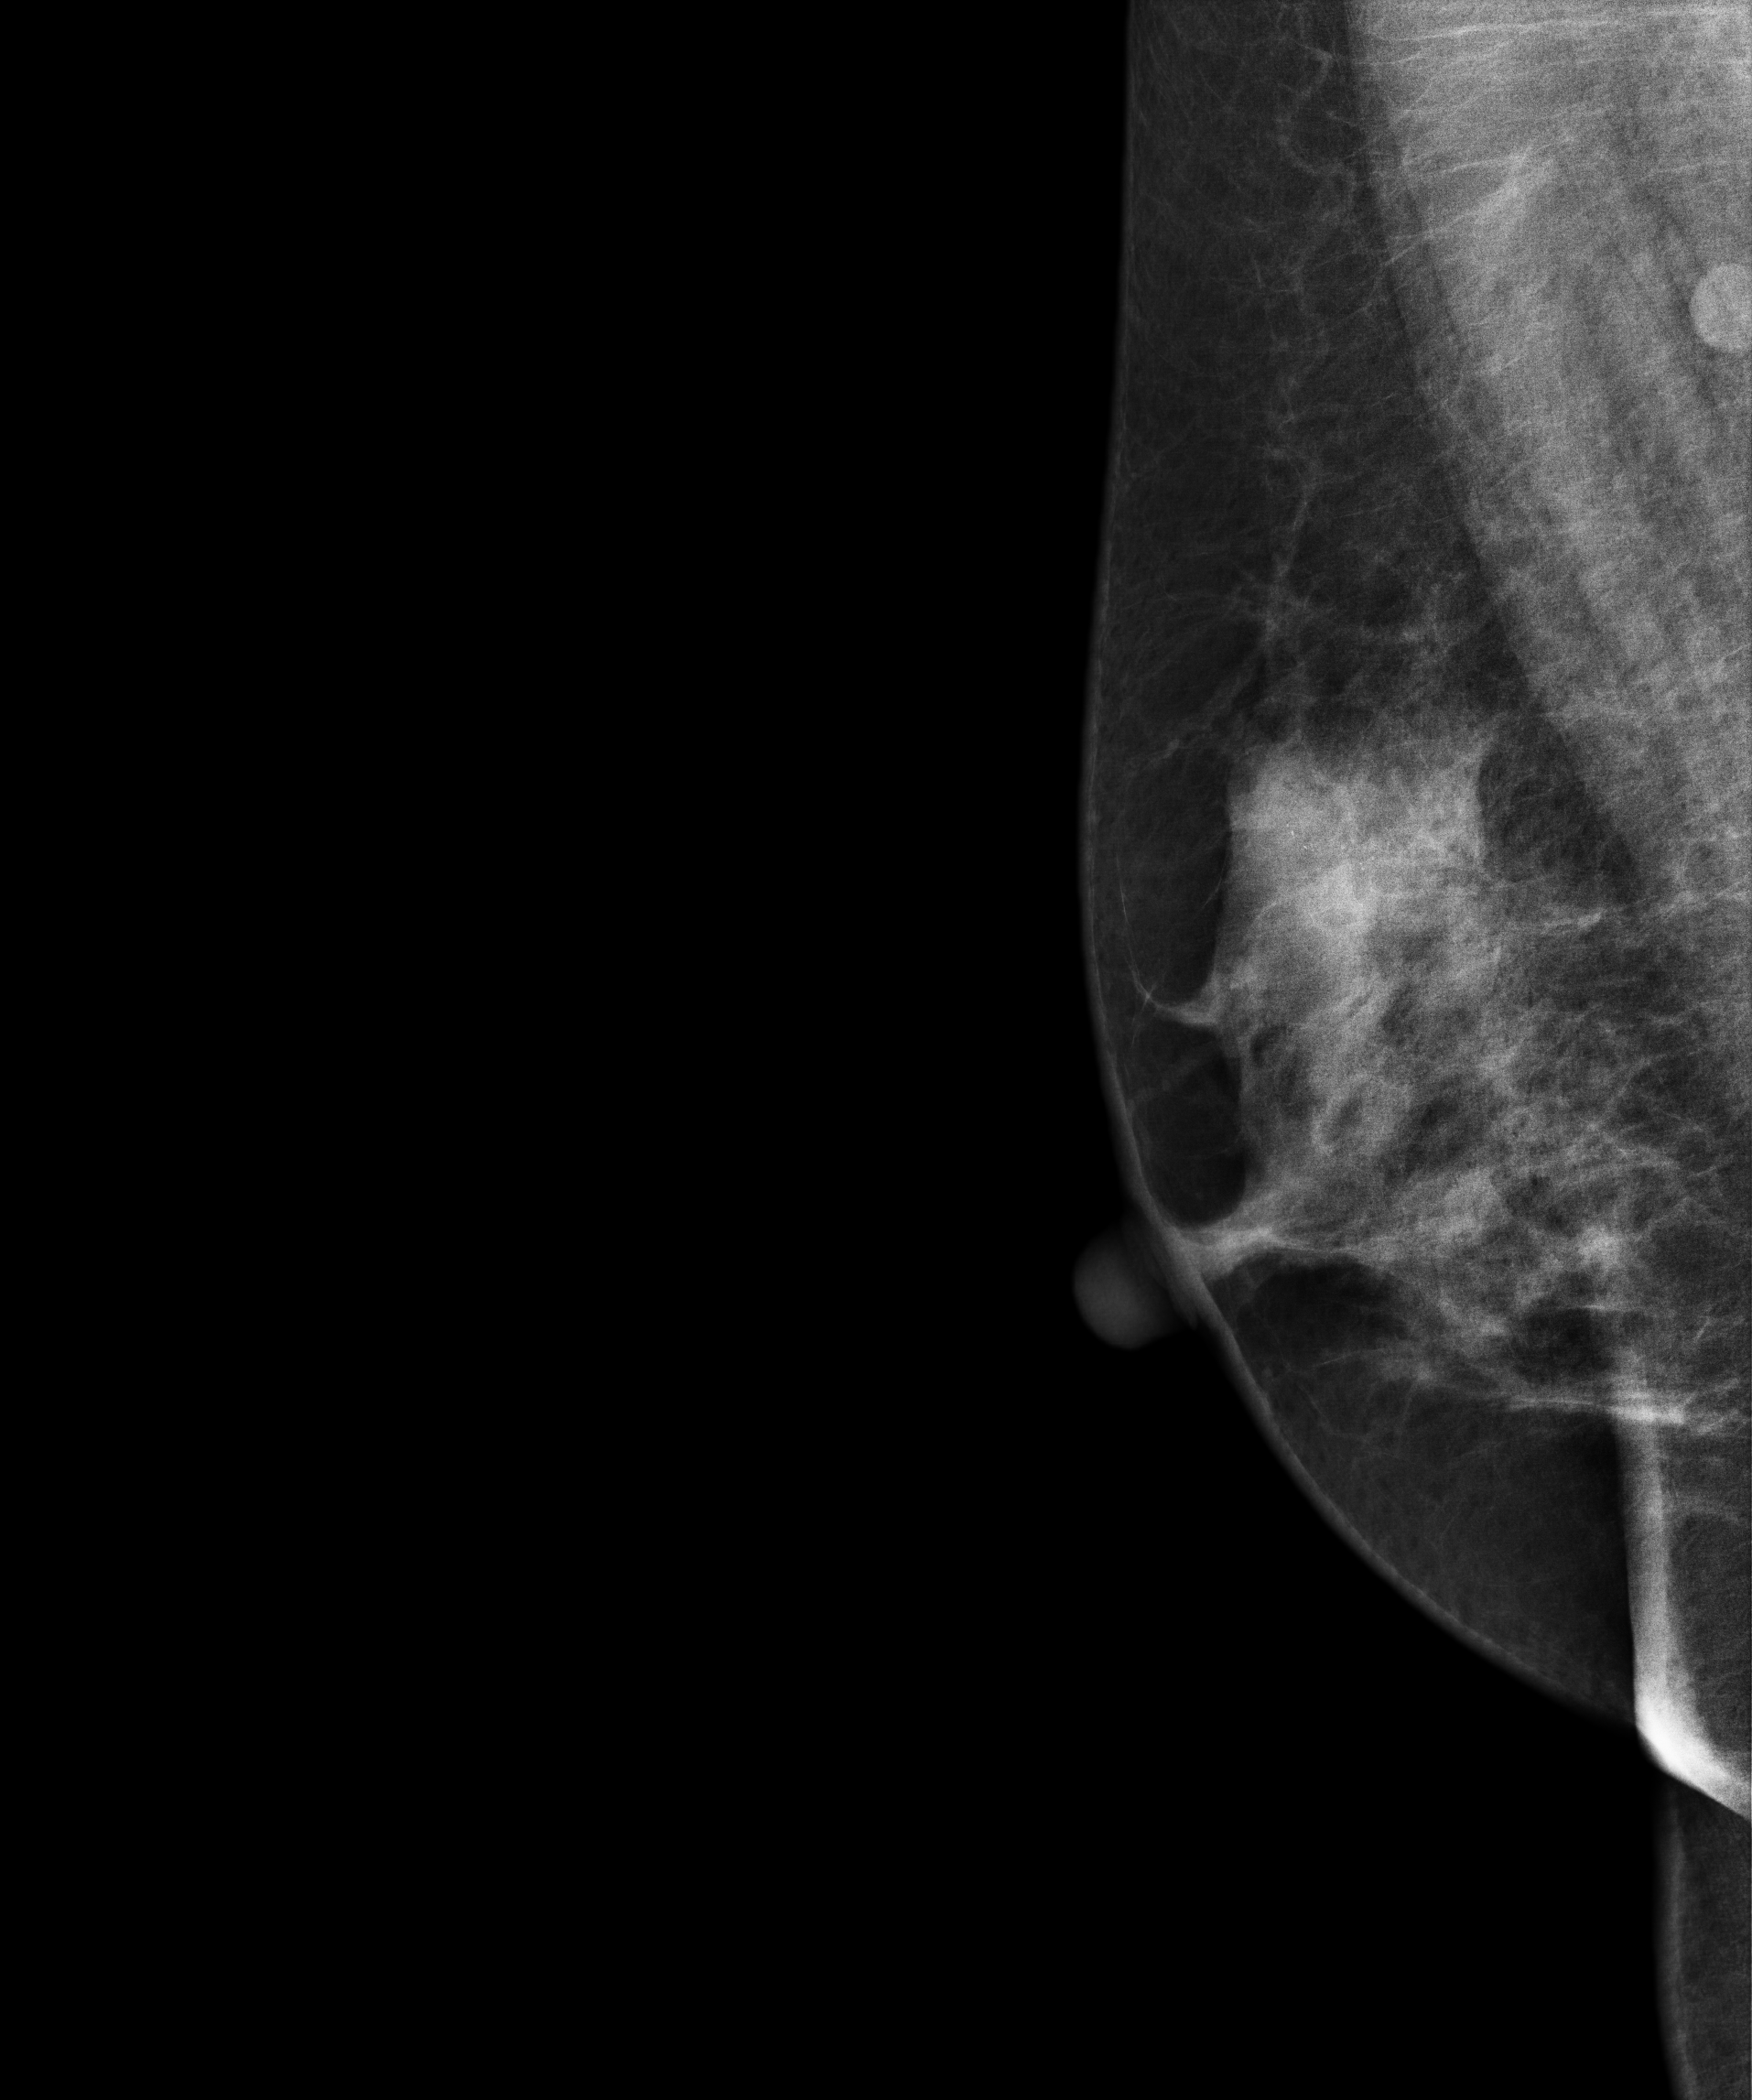
Right-breast mammogram, medio-lateral oblique. Patient age 39.
This breast has a mass and calcifications, pathology-confirmed malignant. Molecular subtype: triple-negative.